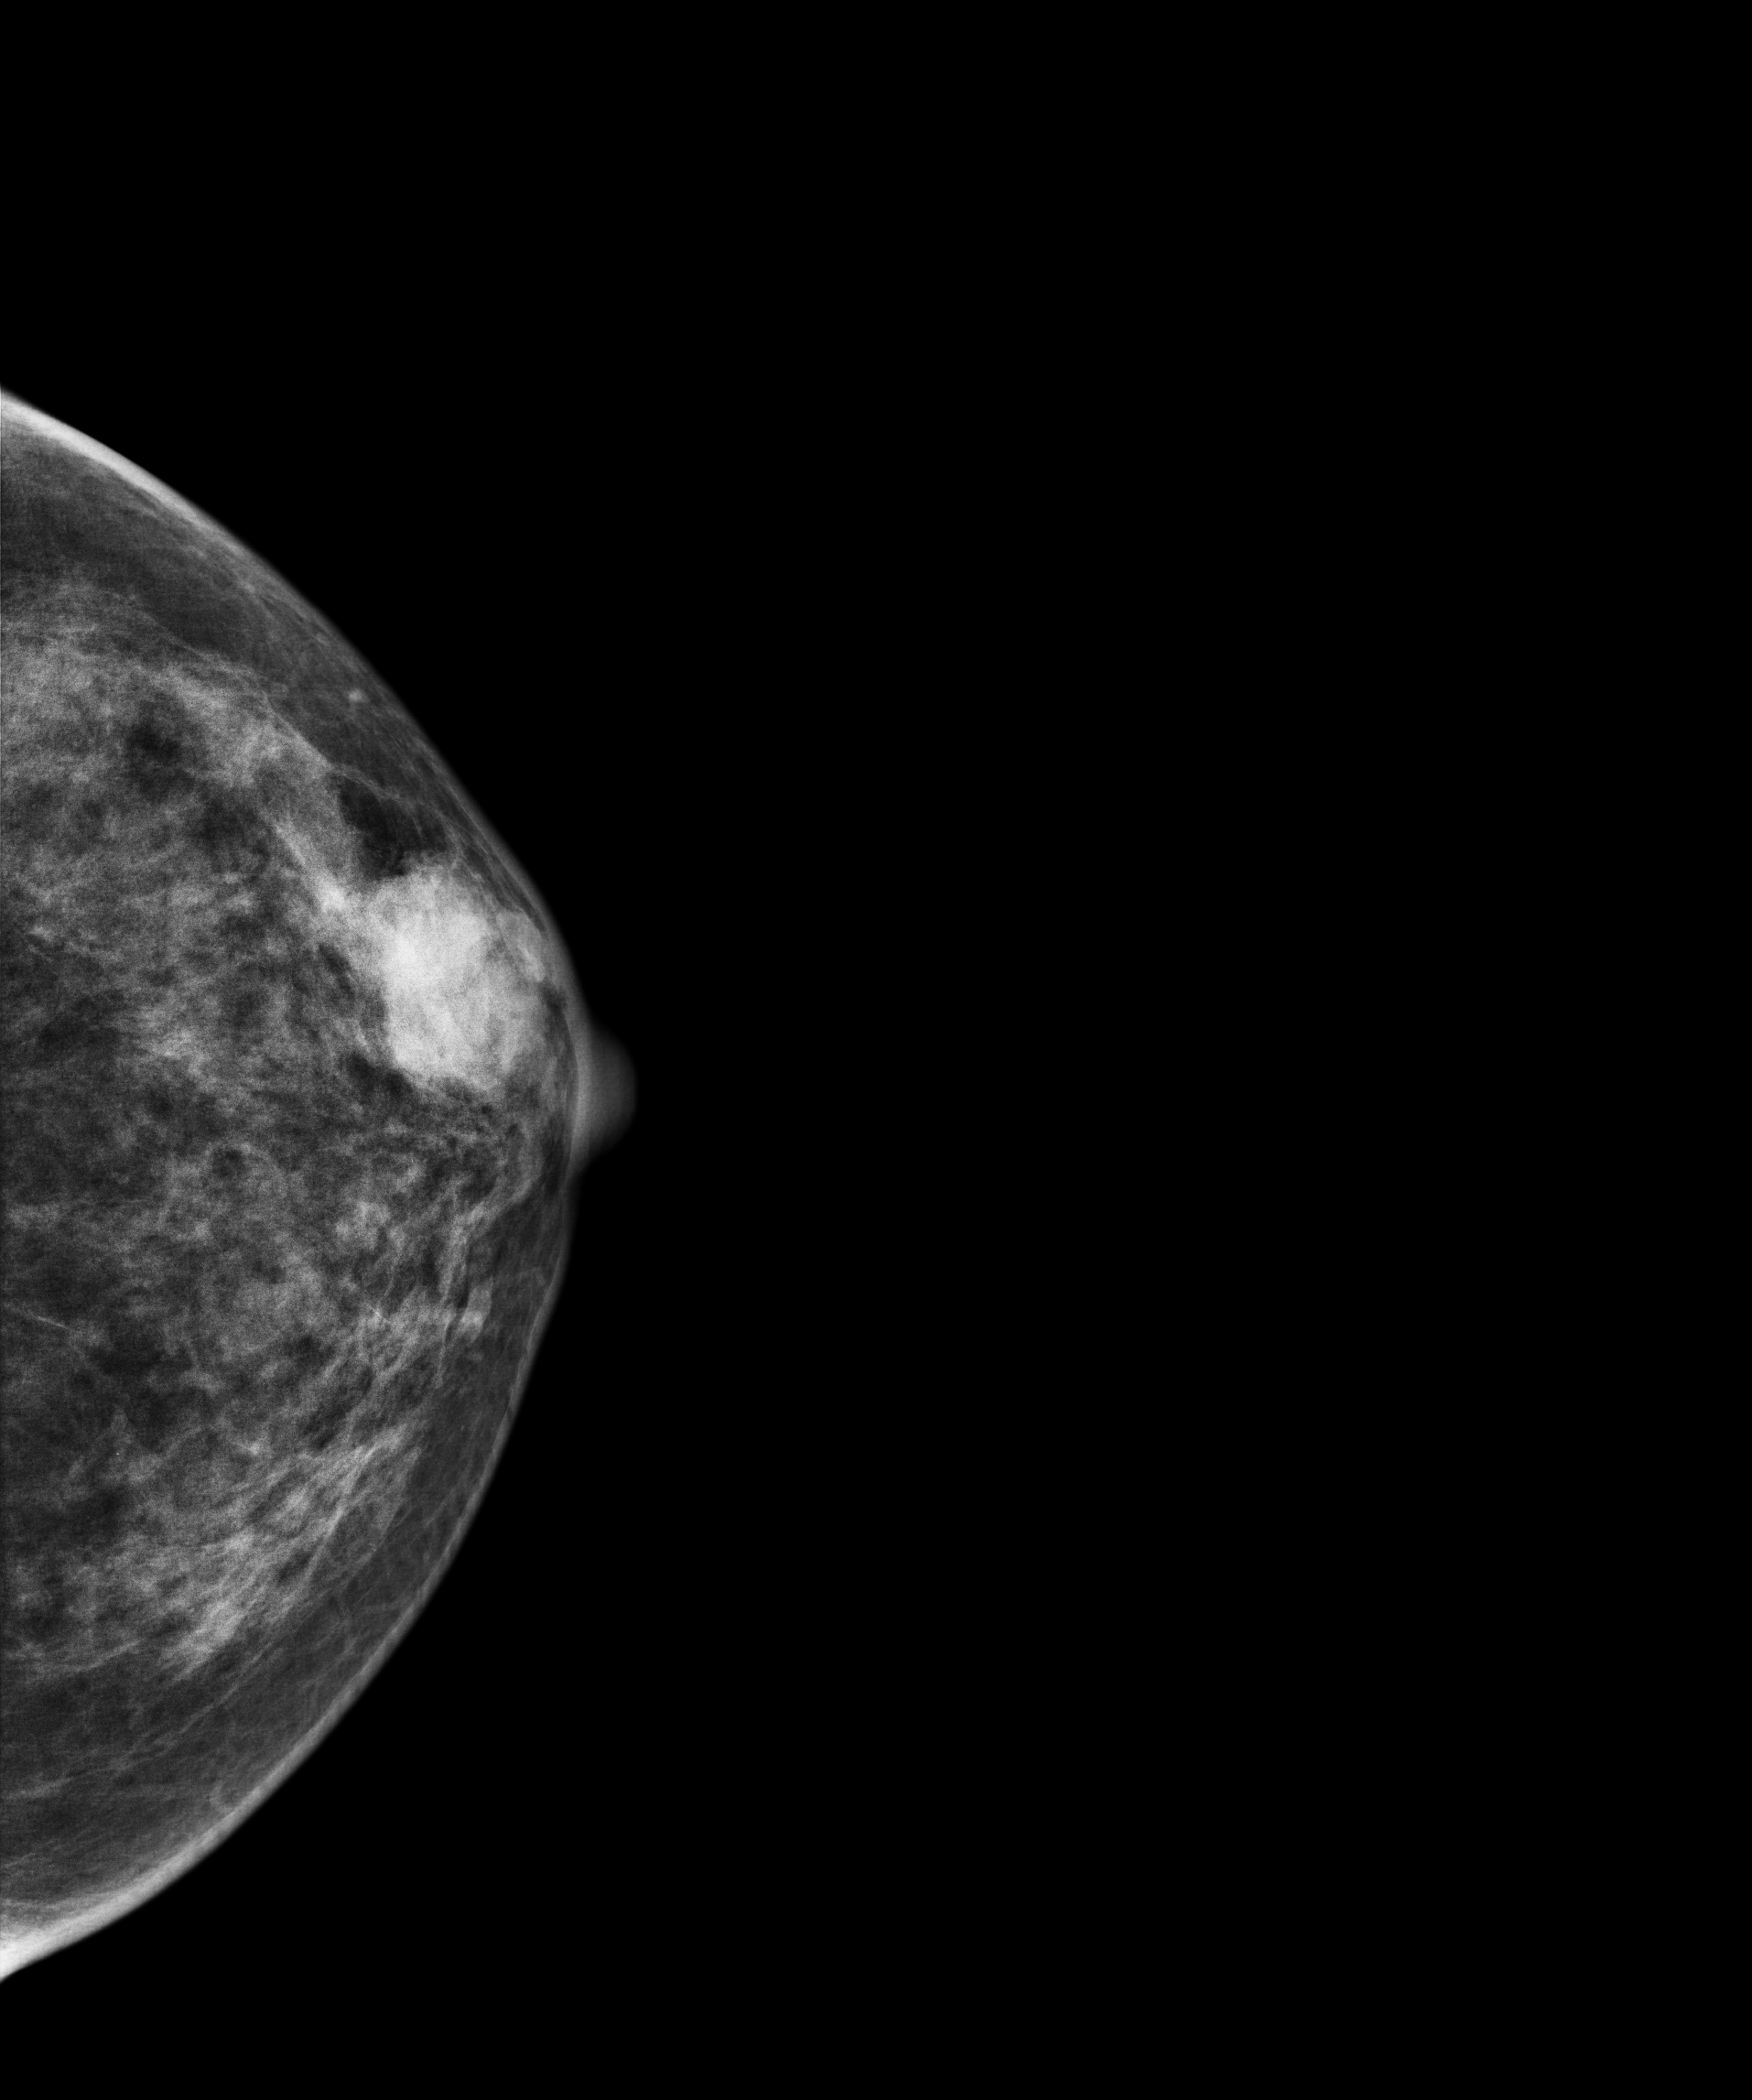
Left-breast mammogram, cranio-caudal. 46 y/o patient.
This breast has a mass, pathology-confirmed malignant.